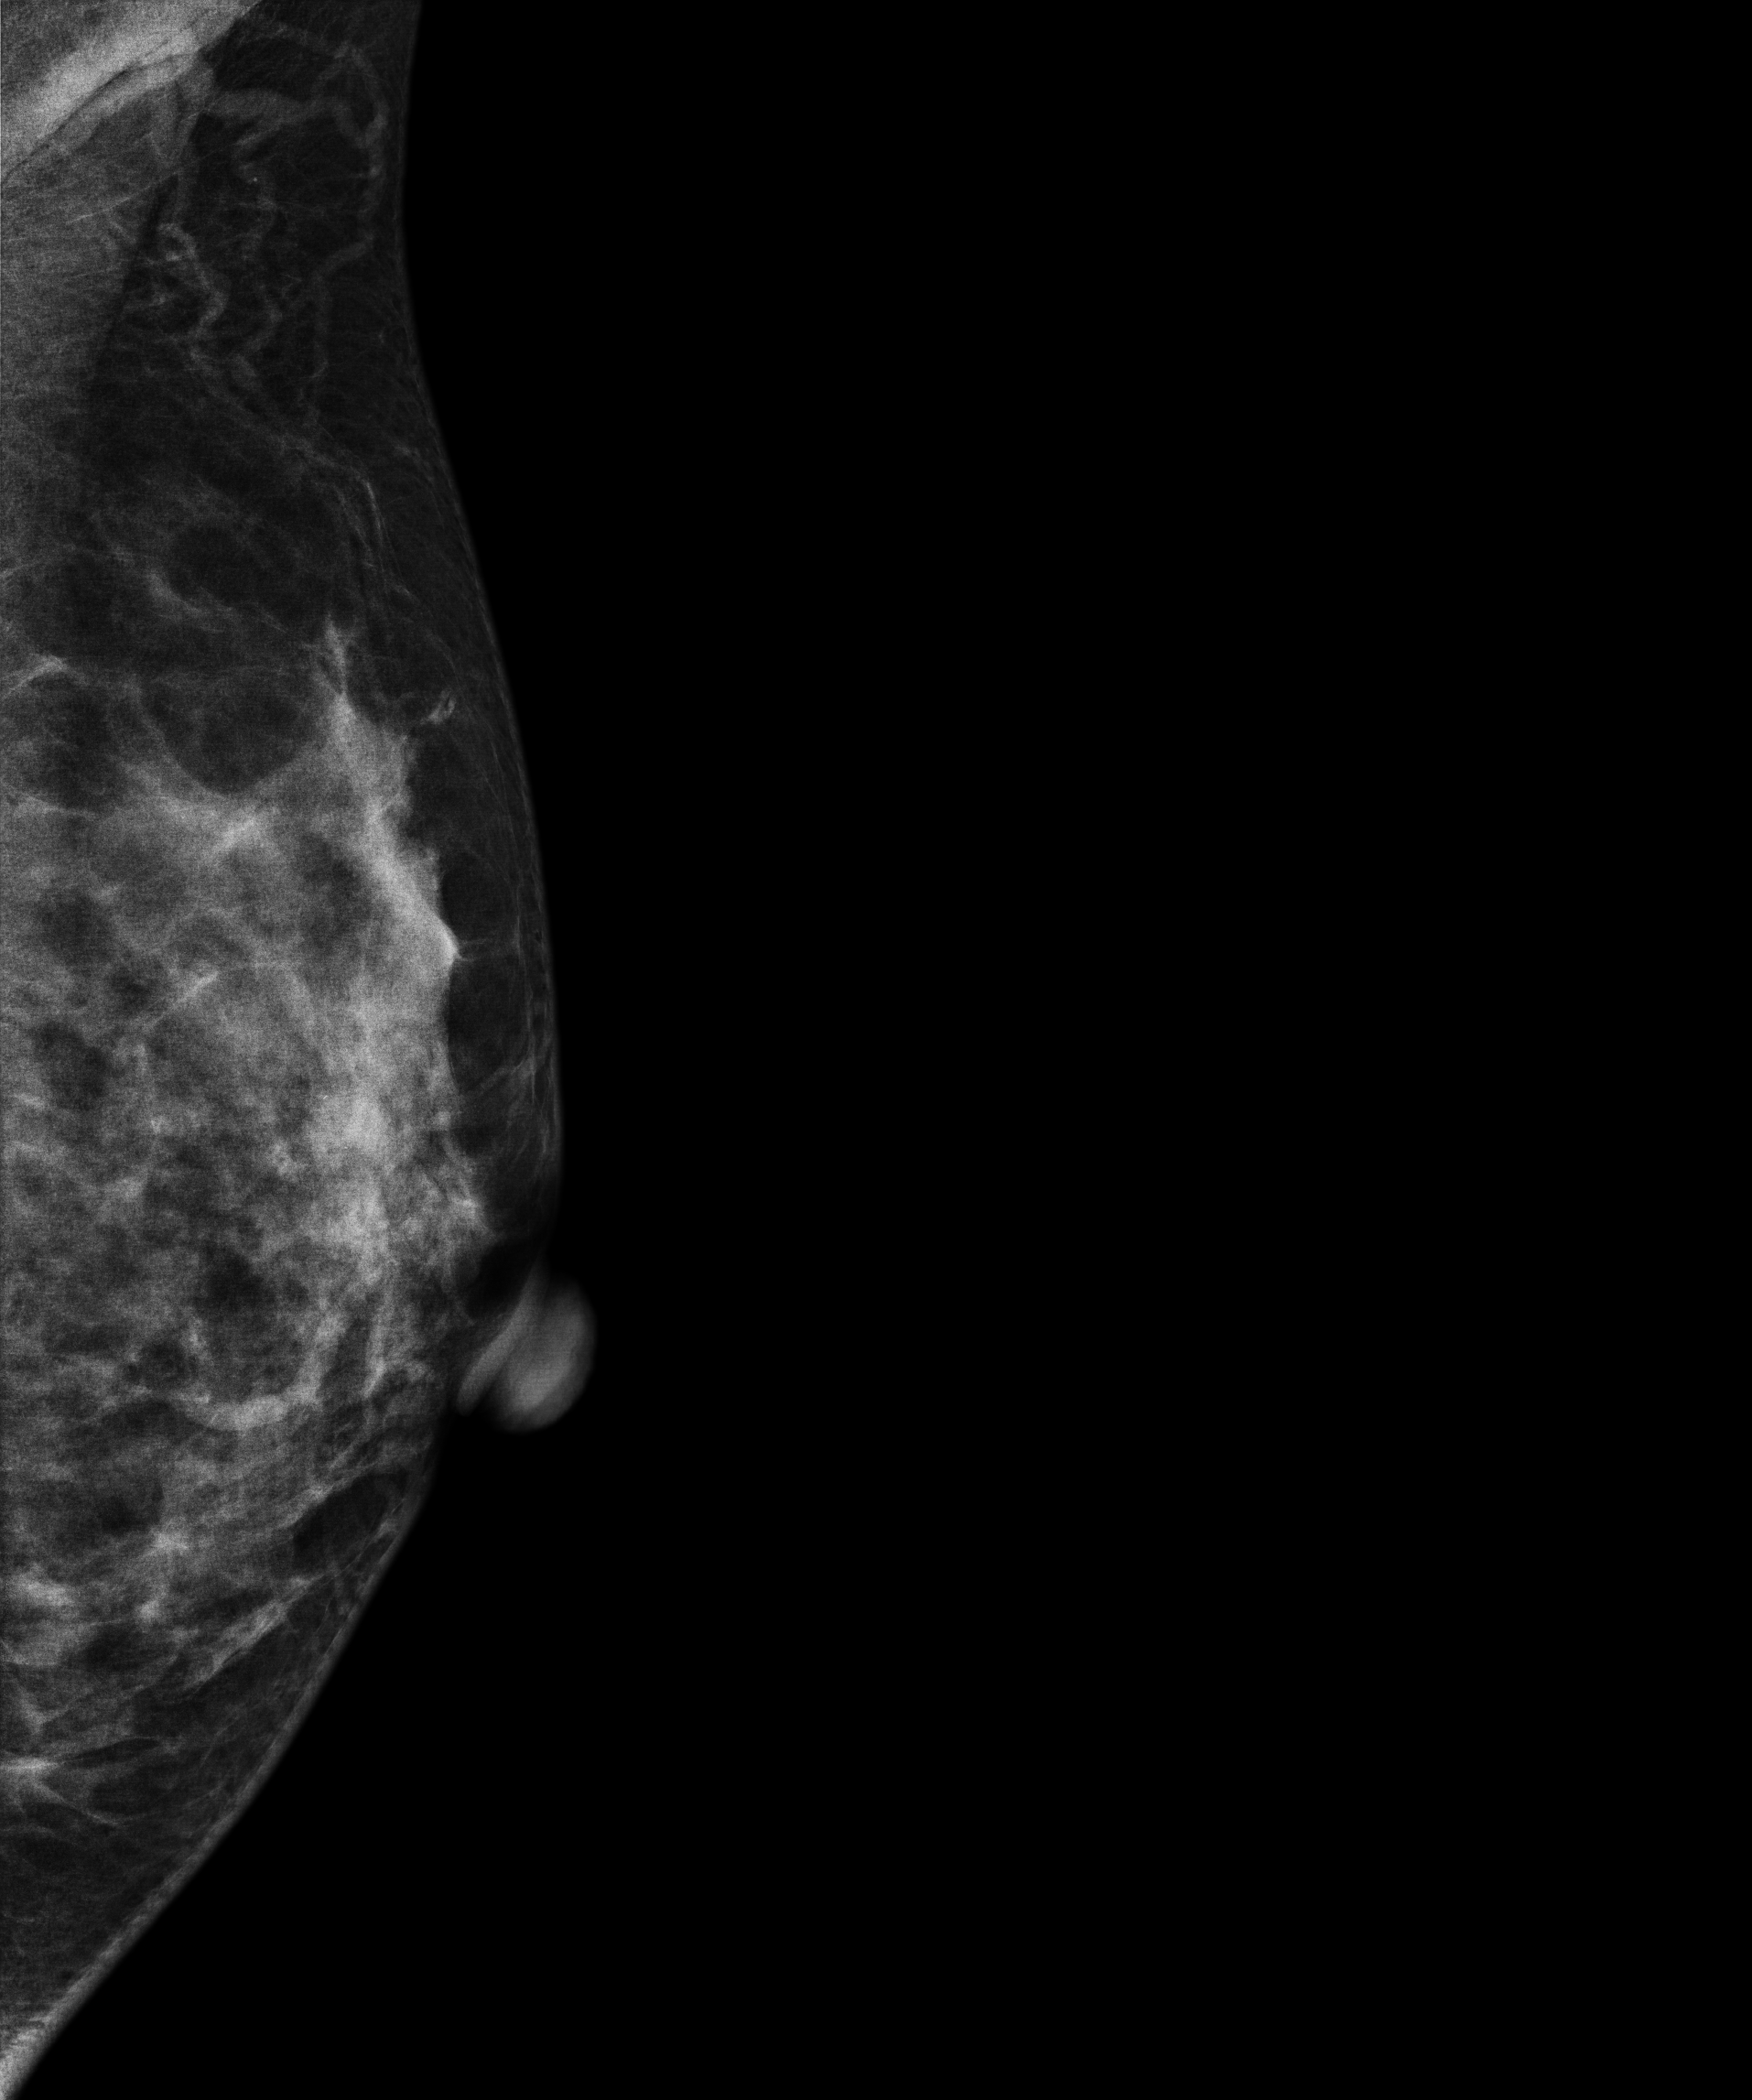
Medio-lateral oblique mammogram of the left breast. Patient age 43.
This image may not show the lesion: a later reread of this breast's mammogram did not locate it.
This breast has a mass, pathology-confirmed benign.